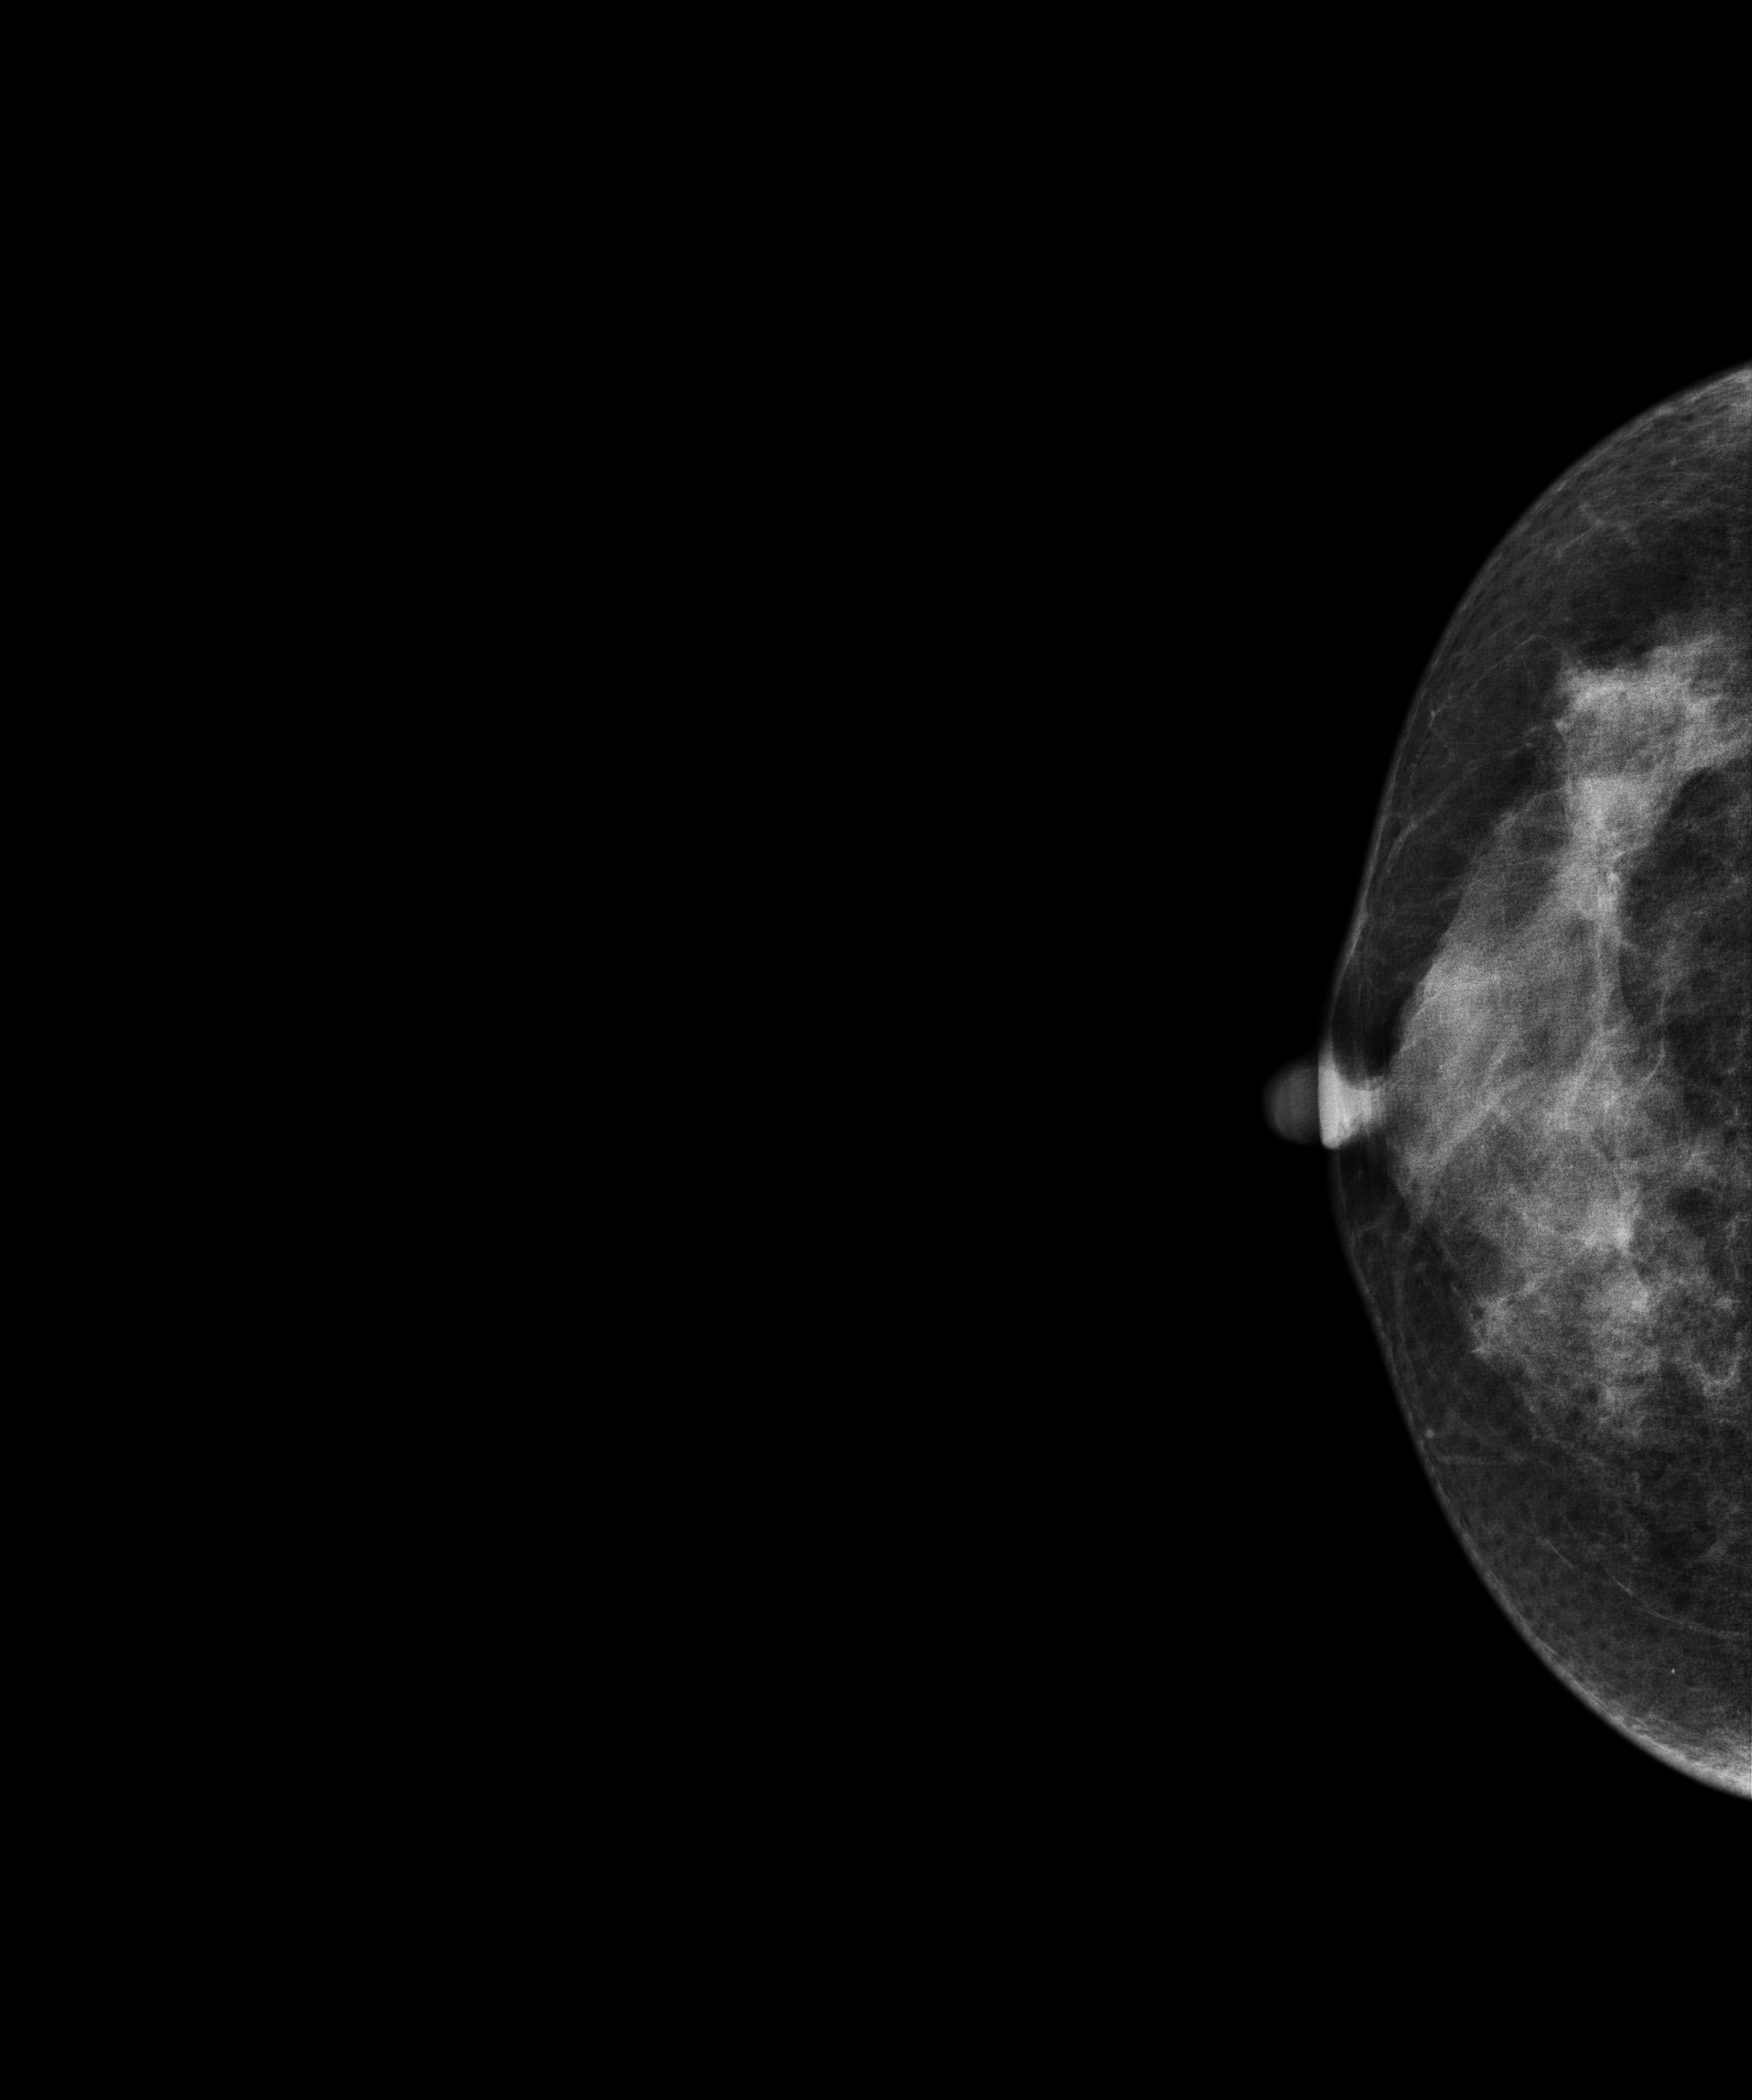
Digital mammography. Right breast, CC projection. Patient age 51.
This breast has a mass, histologically confirmed malignant. Molecular subtype: luminal B.